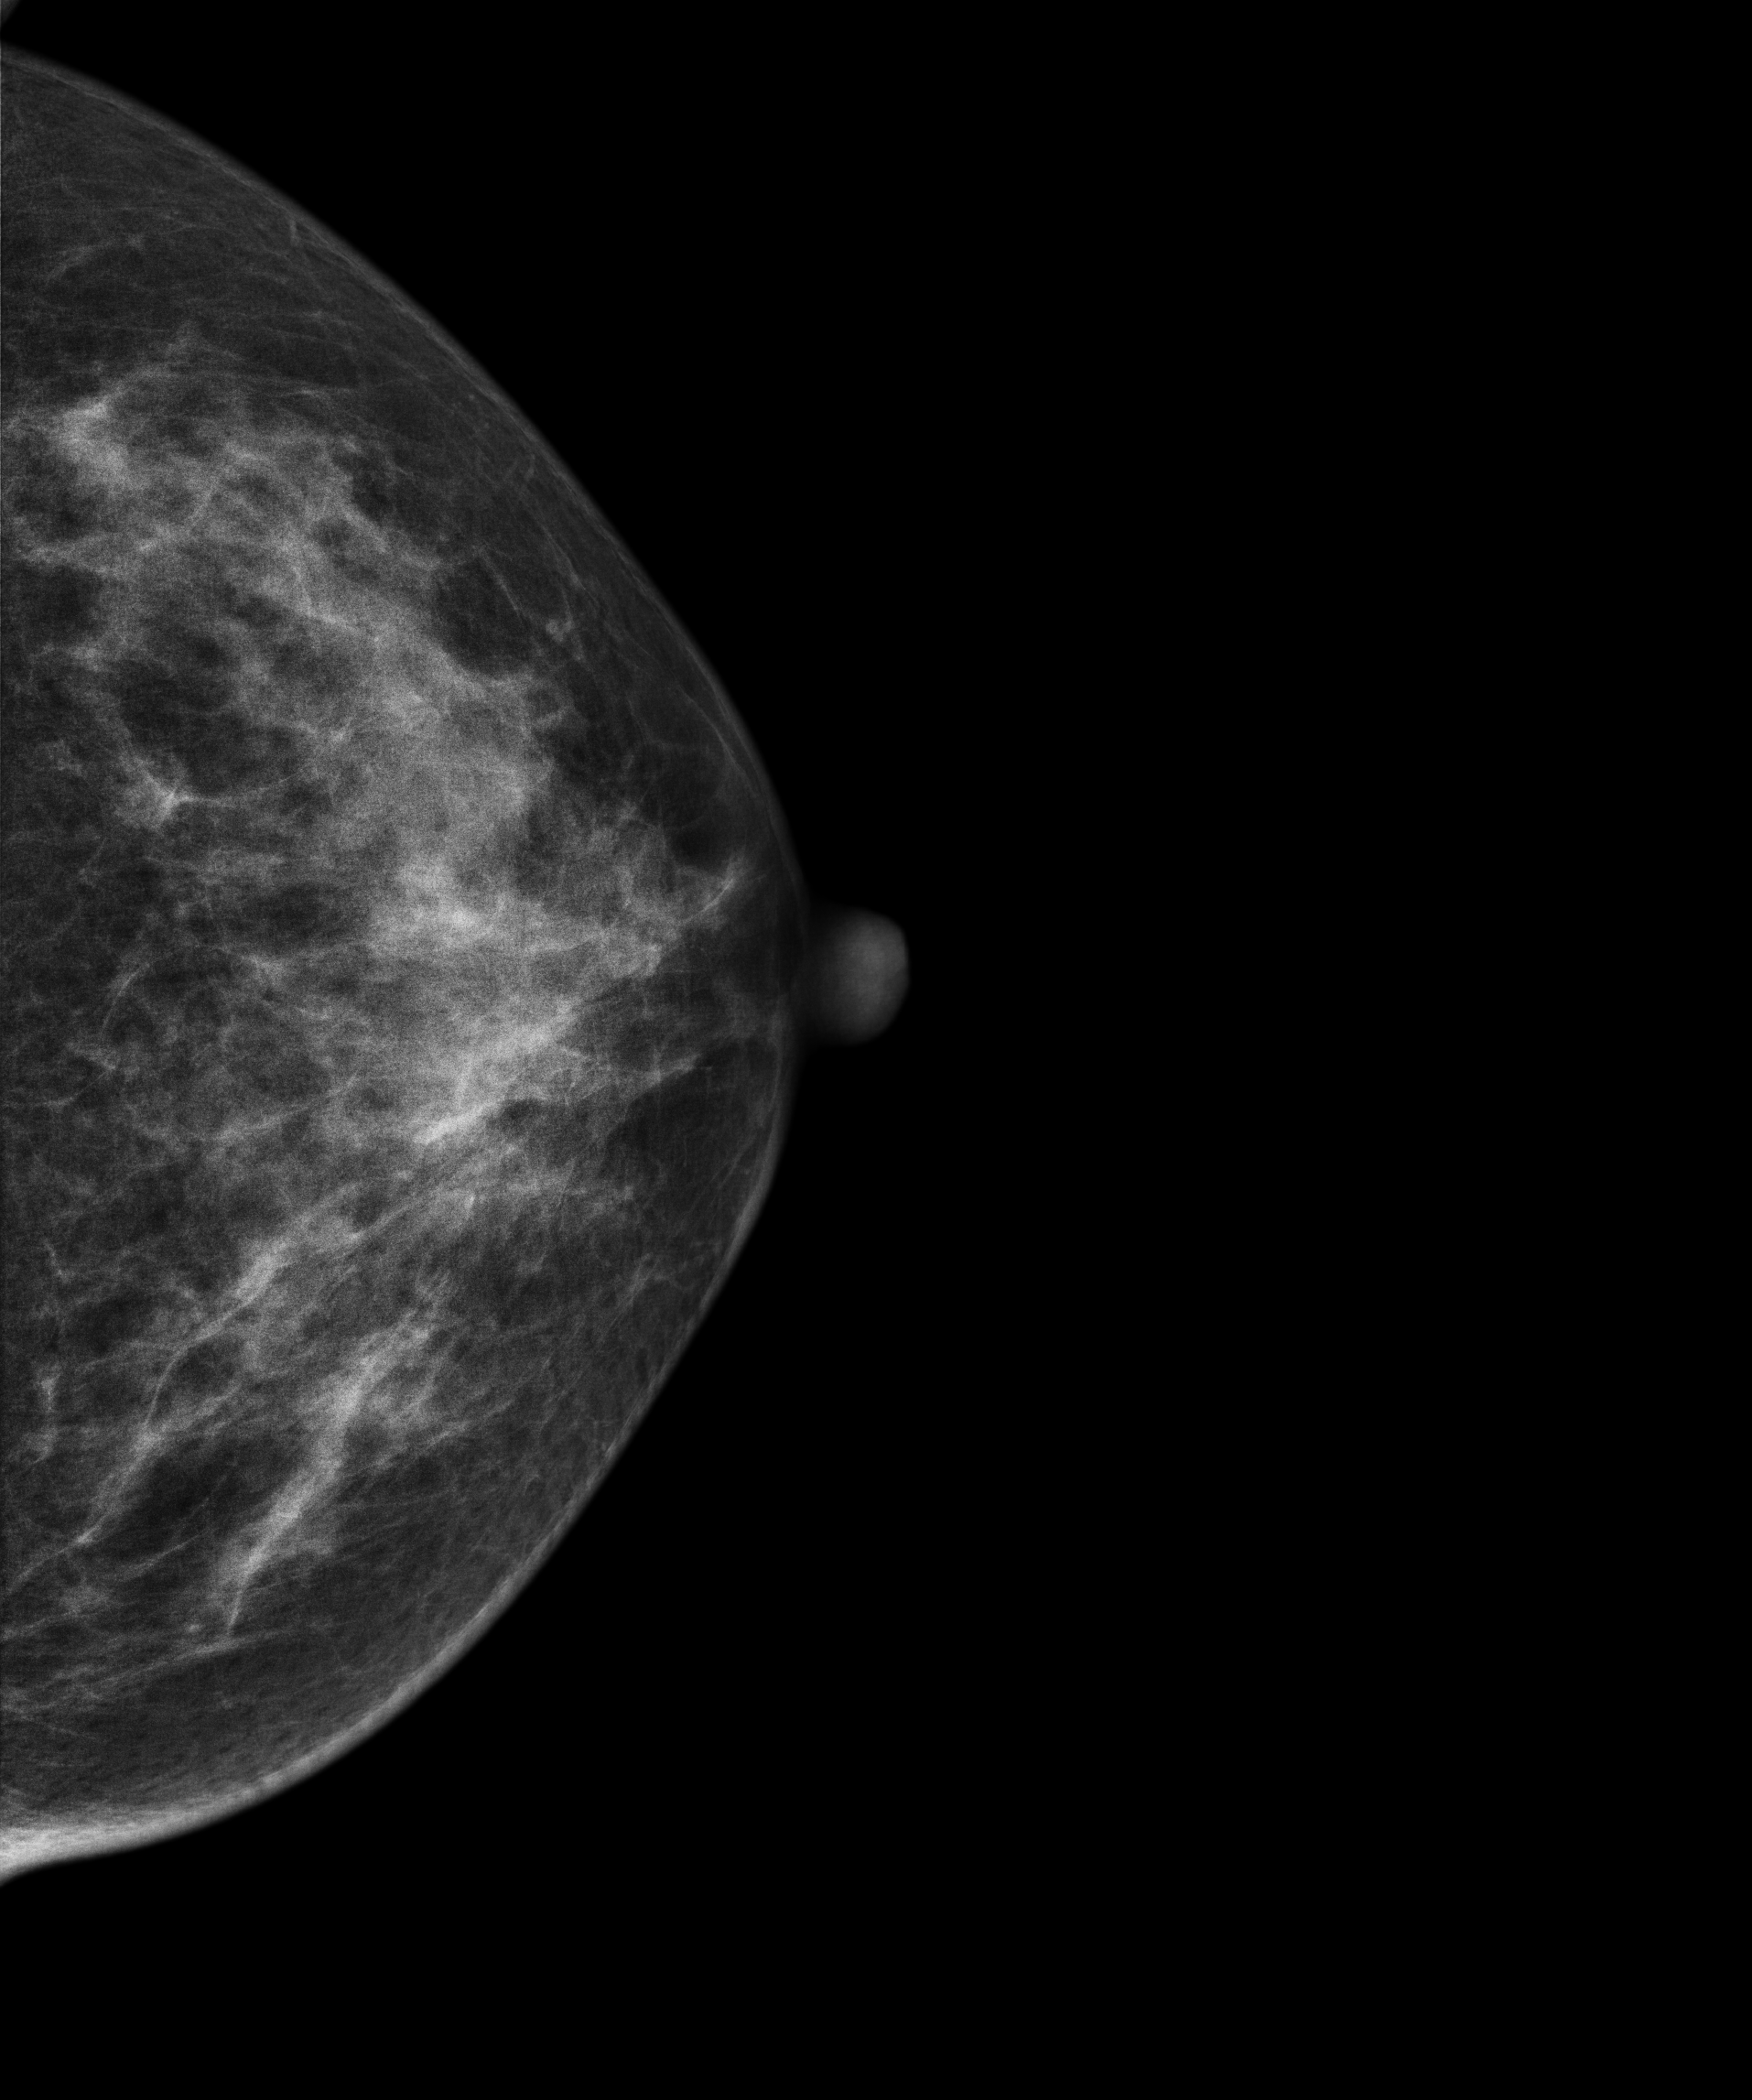
Mammogram — left cranio-caudal. Patient age 50.
Contralateral breast — no documented abnormality on this side.